Digital mammography. Left breast, medio-lateral oblique projection. 46 y/o patient.
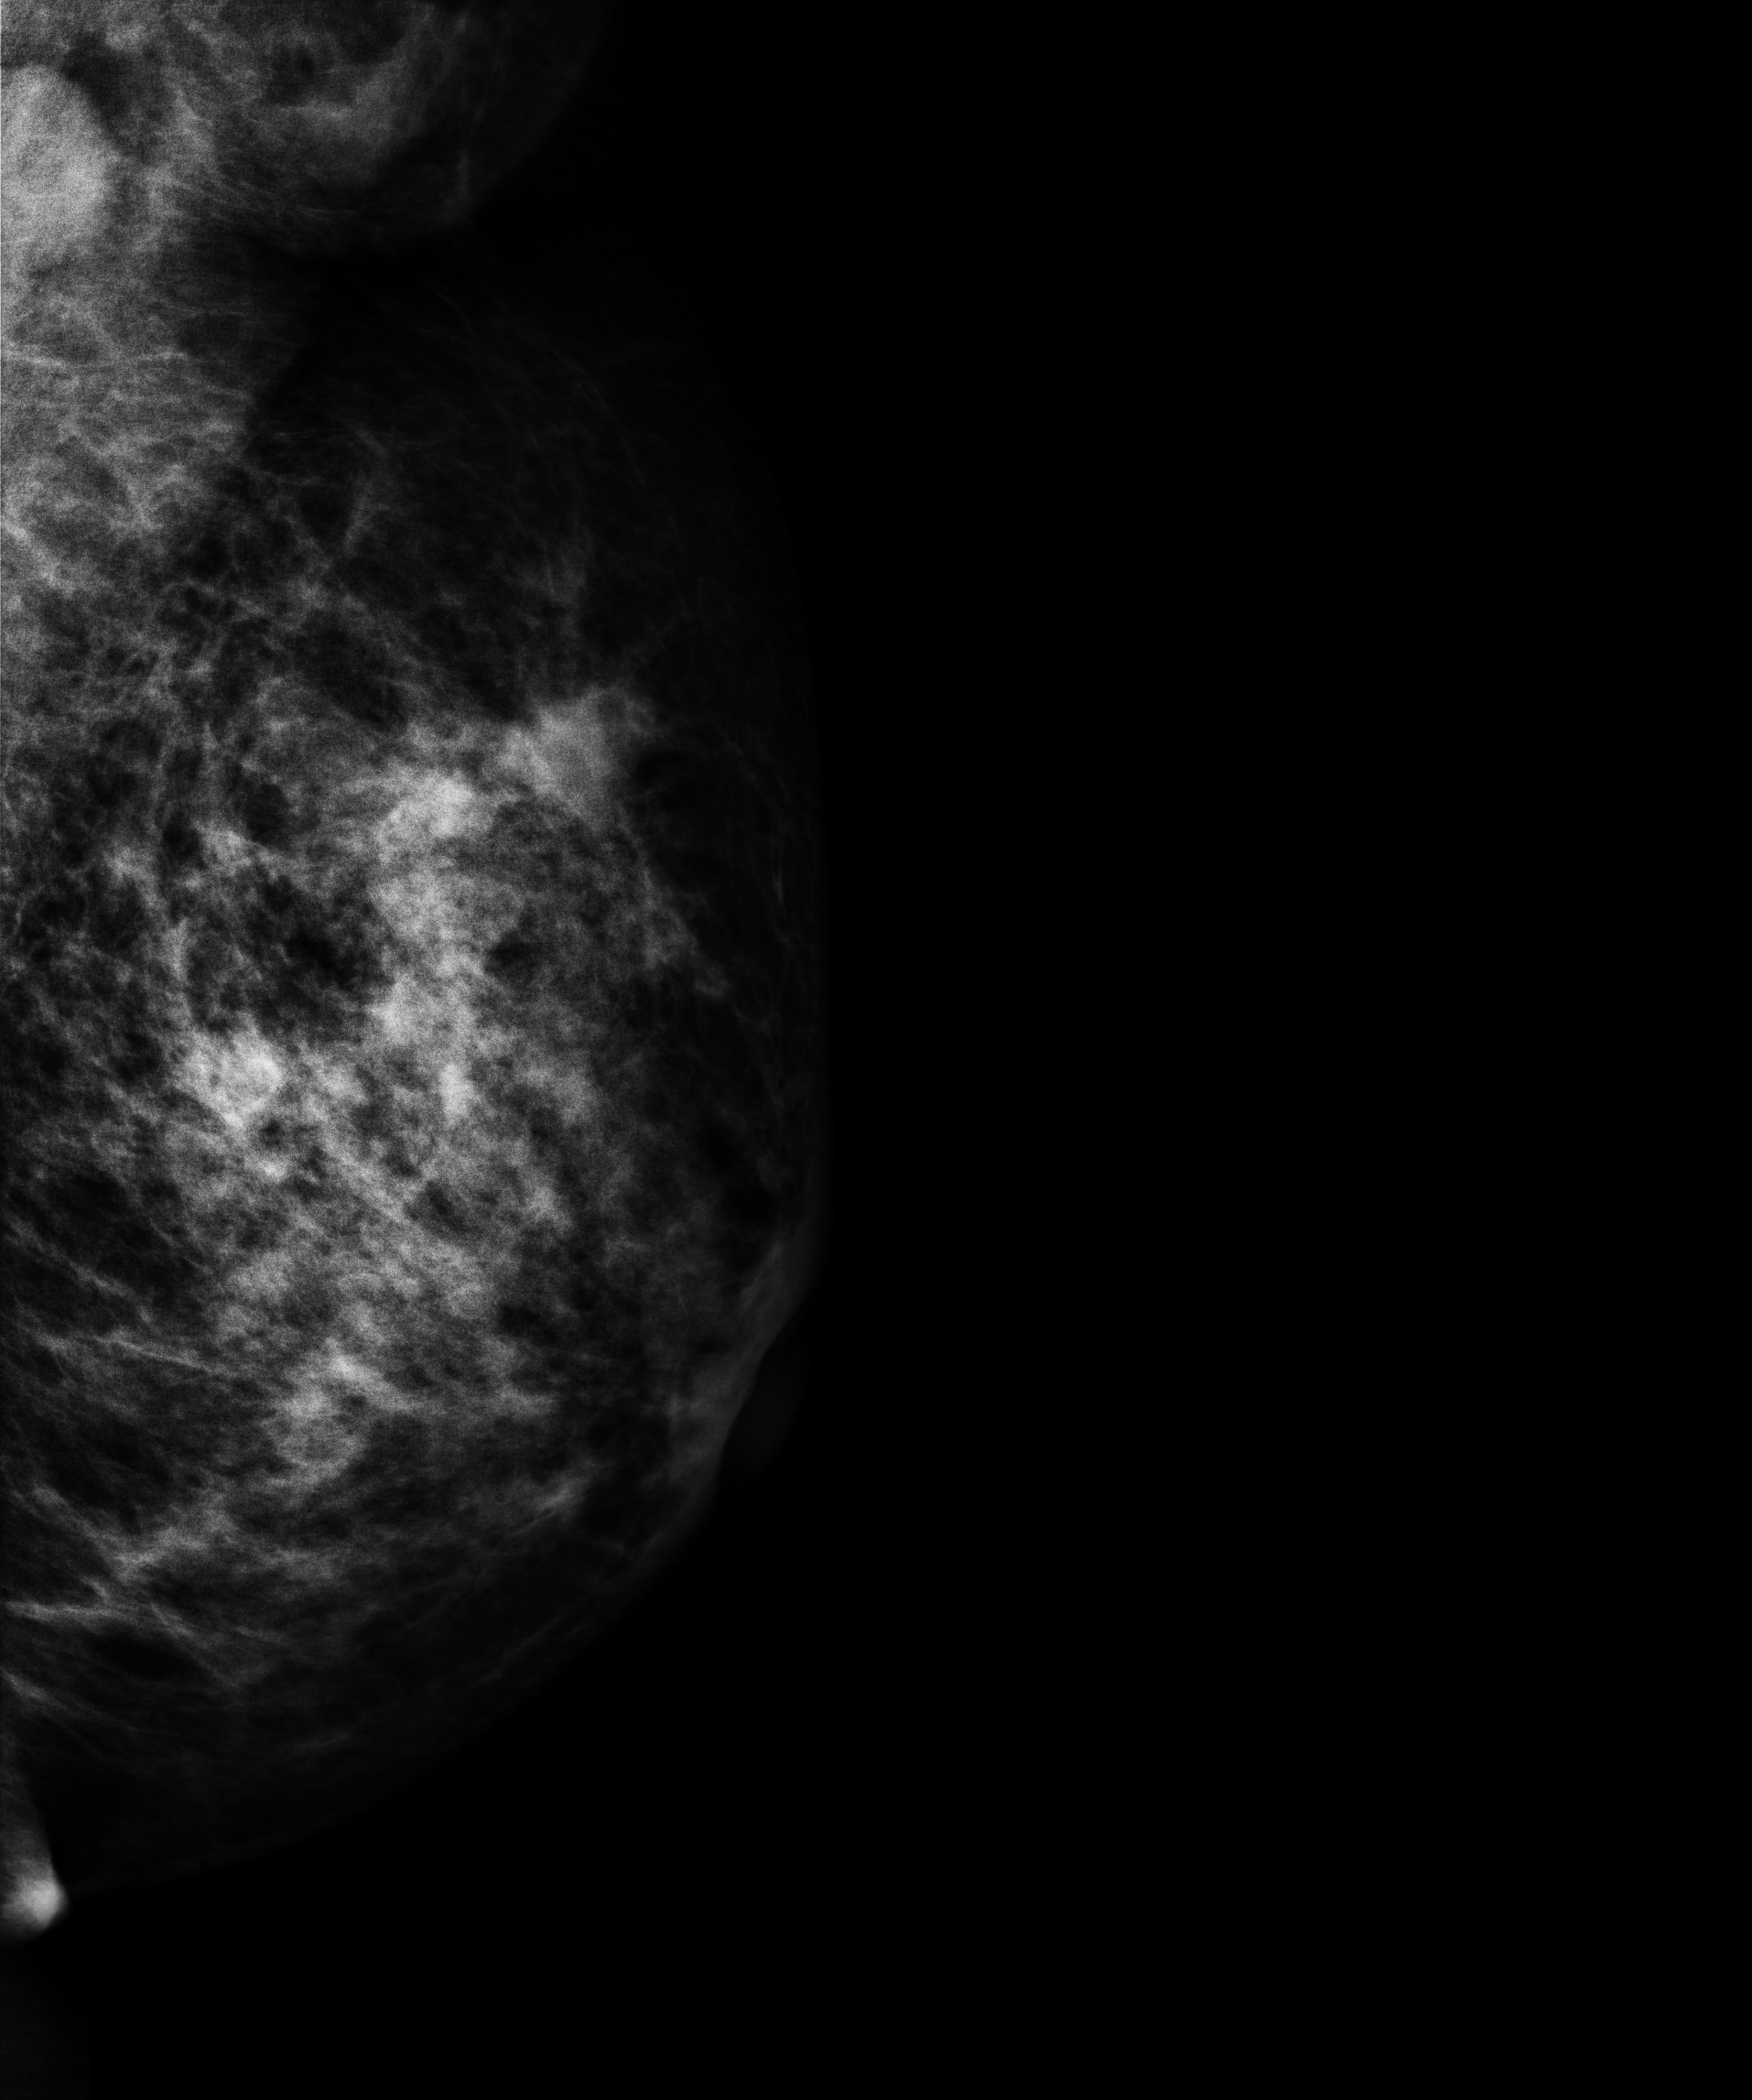
This breast has a mass, biopsy-confirmed malignant. Molecular subtype: luminal A.